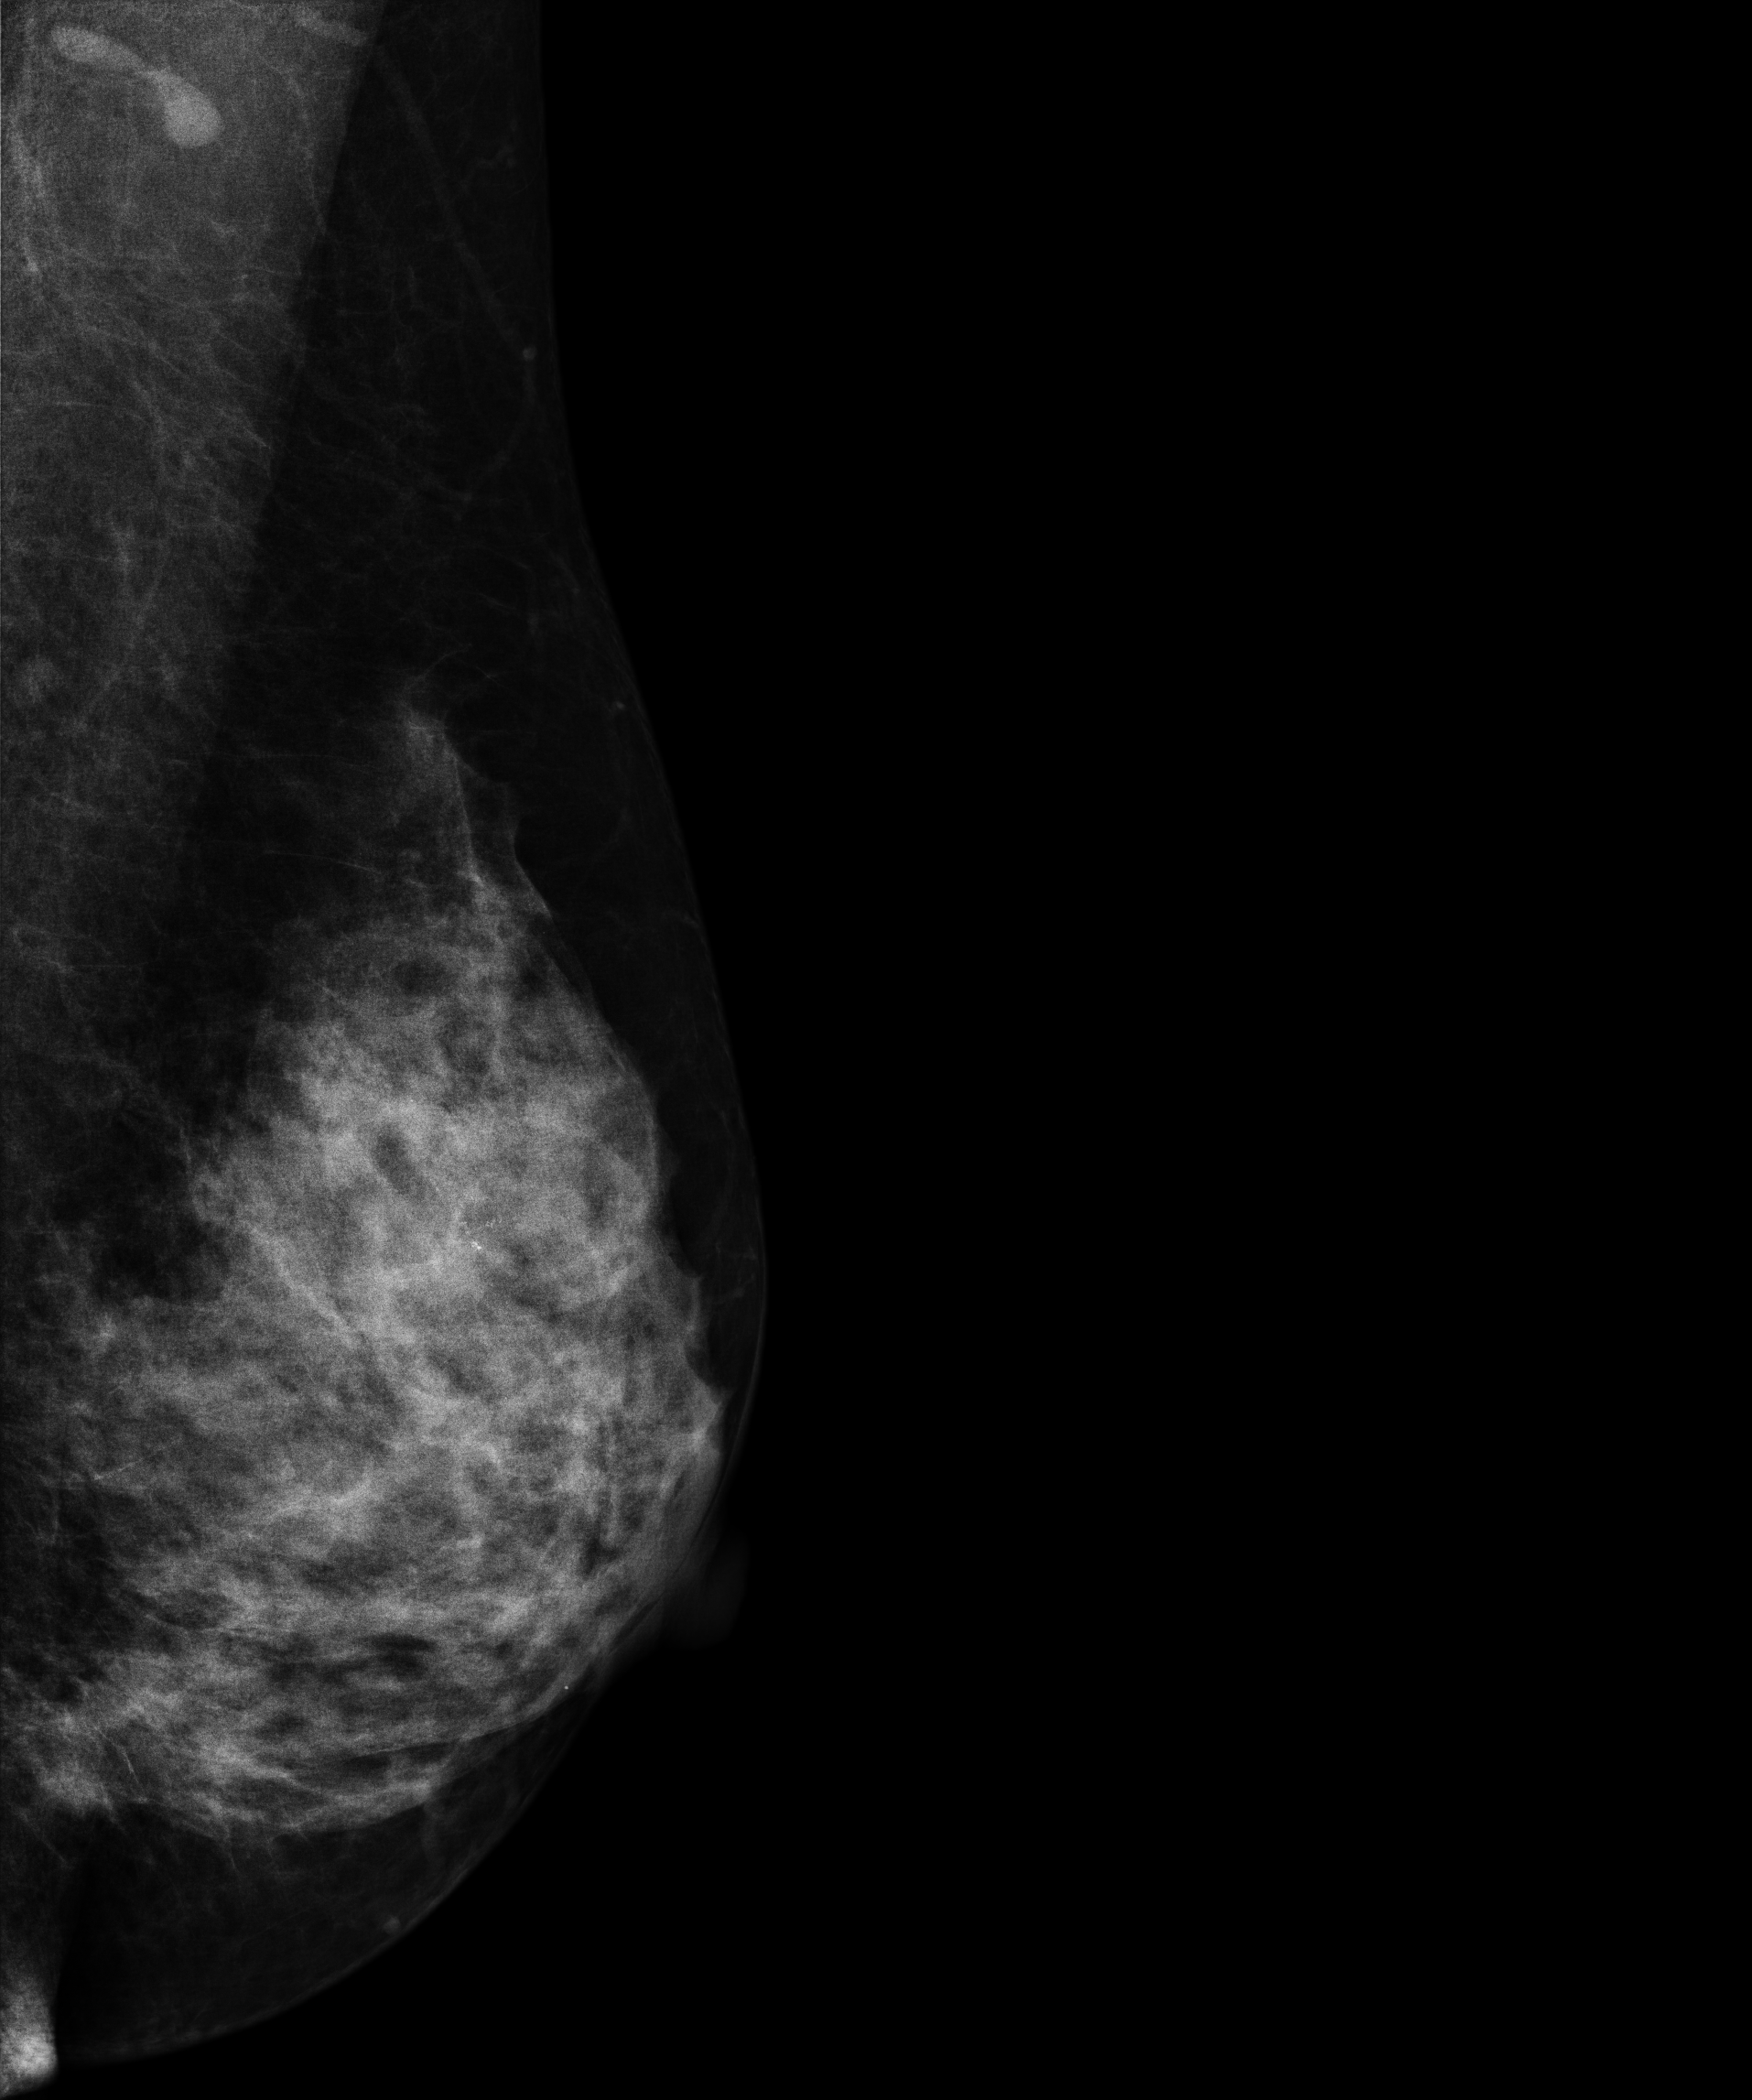
Mammogram — left medio-lateral oblique. Patient age 52.
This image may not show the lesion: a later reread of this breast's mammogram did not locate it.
This breast has a mass and calcifications, pathology-confirmed malignant.